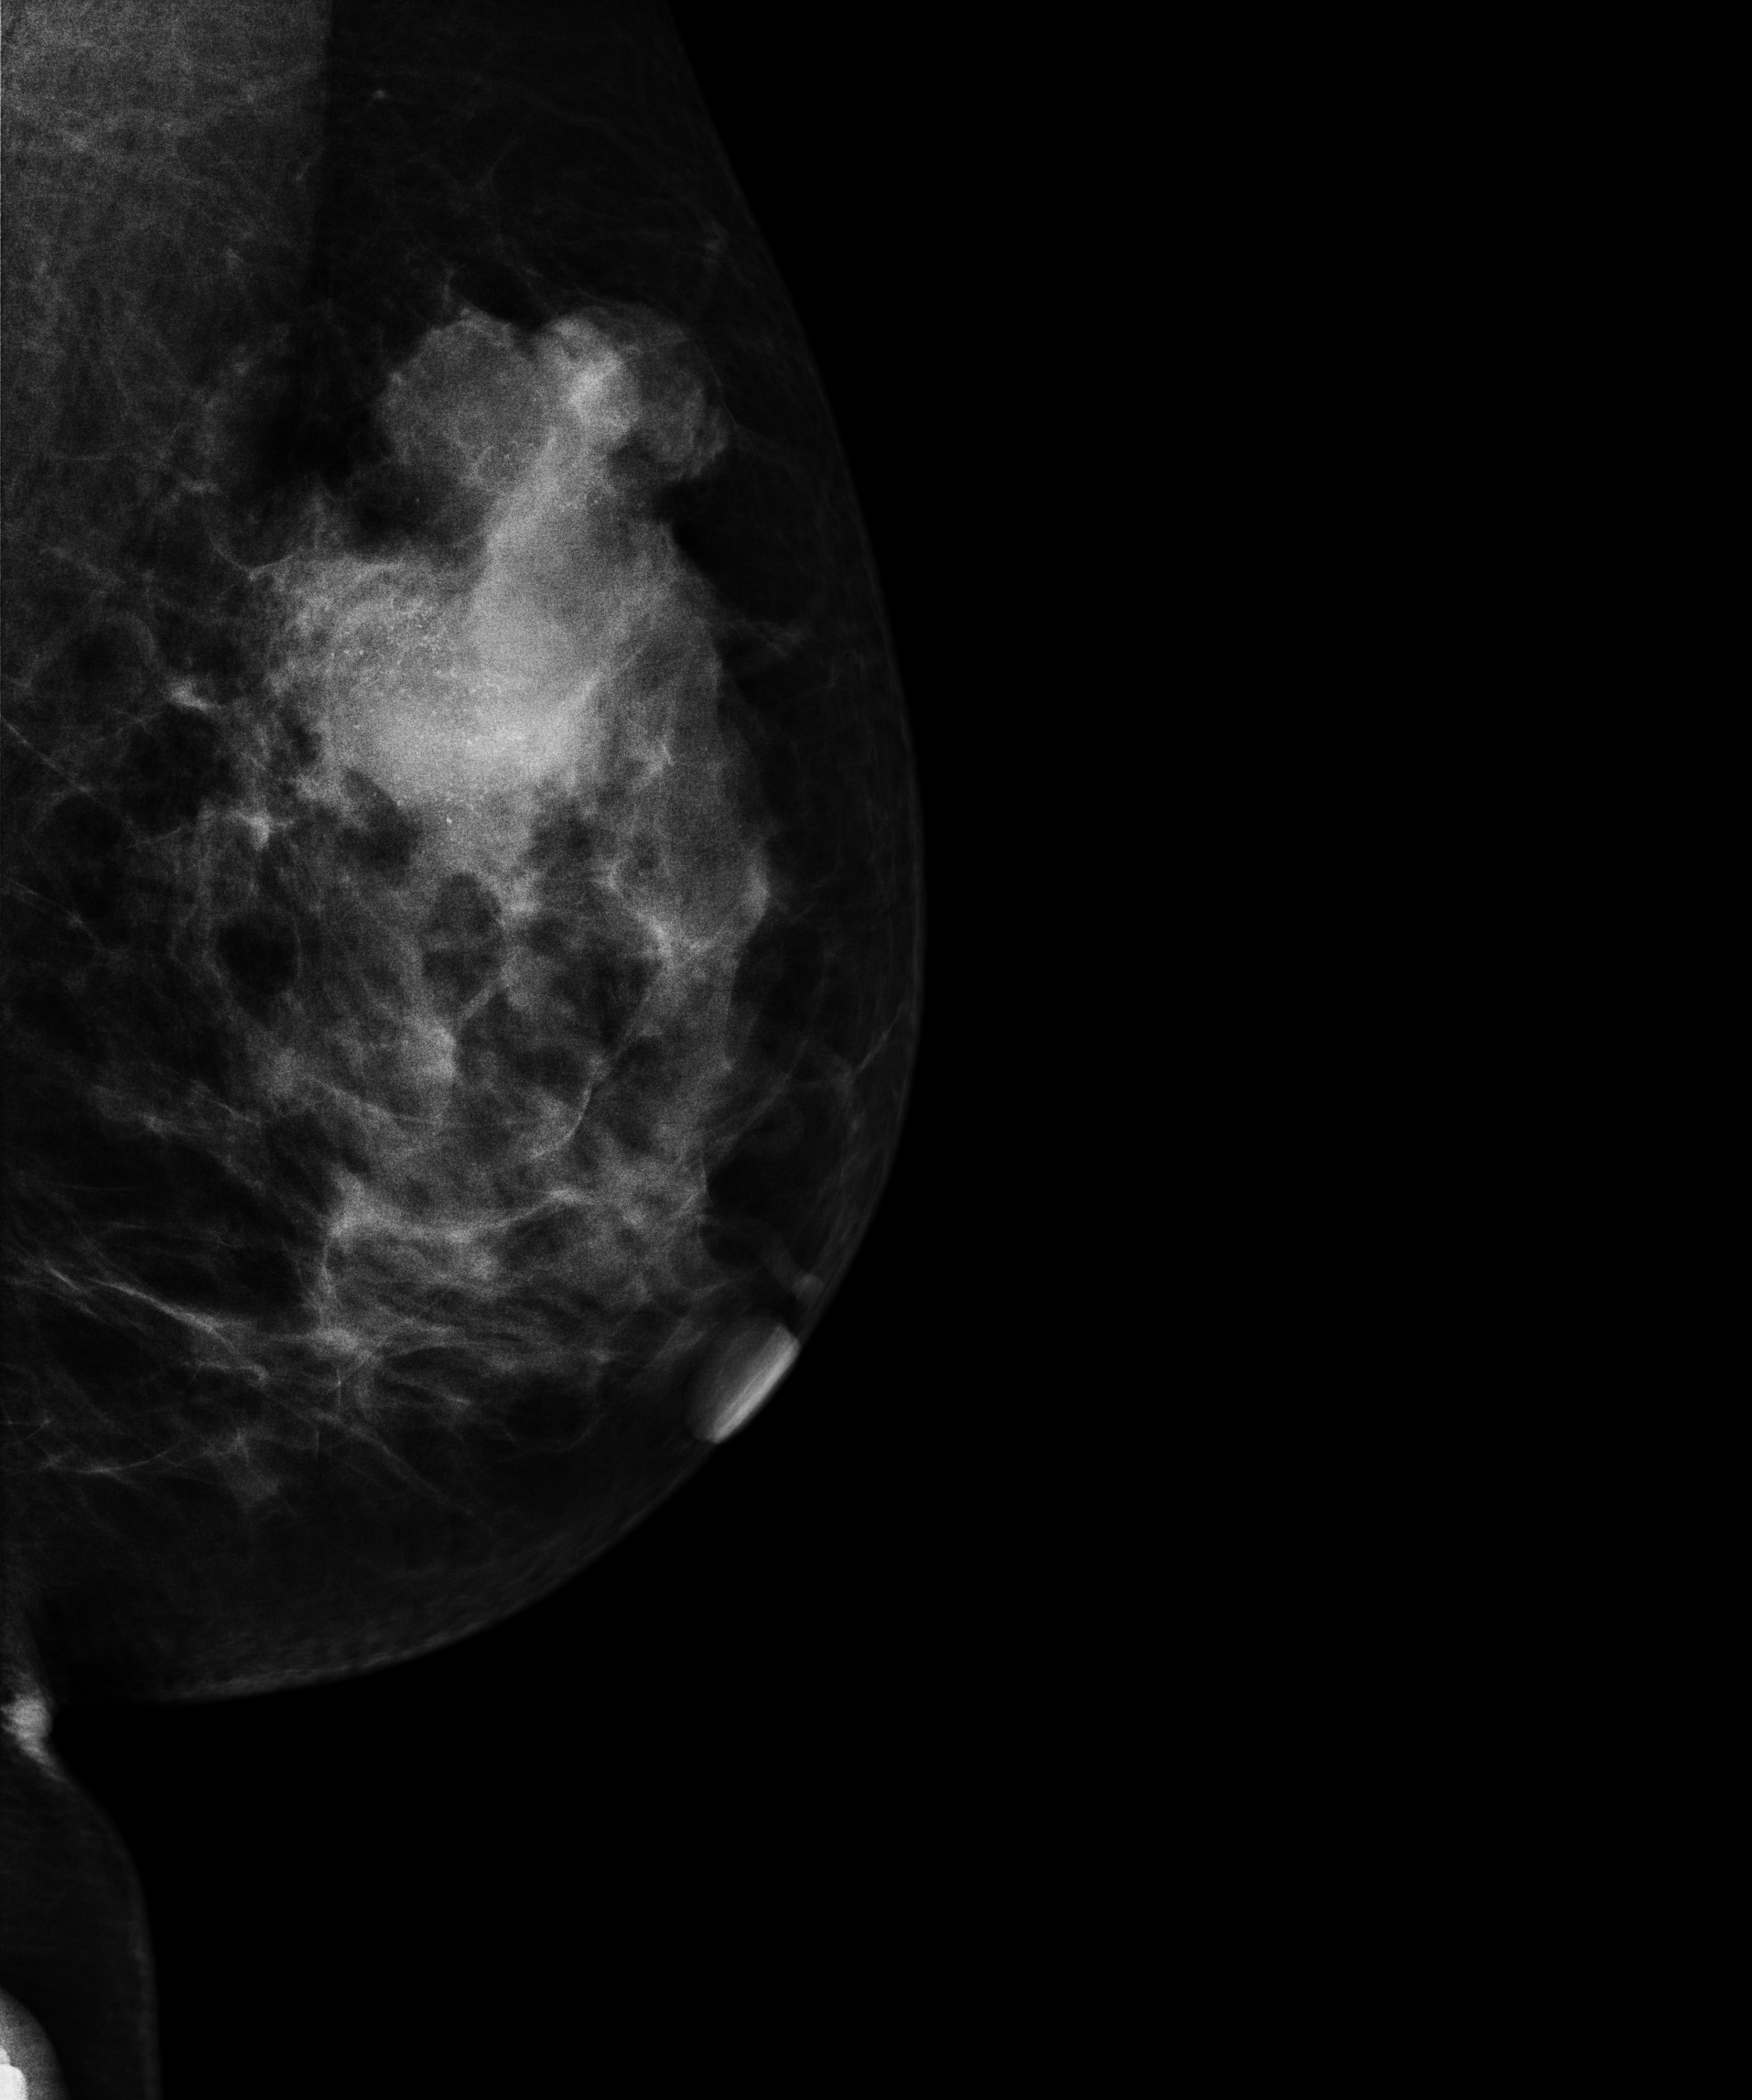
Digital mammography. Left breast, medio-lateral oblique projection. 48 y/o patient.
This breast has a mass and calcifications, biopsy-confirmed malignant. Molecular subtype: HER2-enriched.